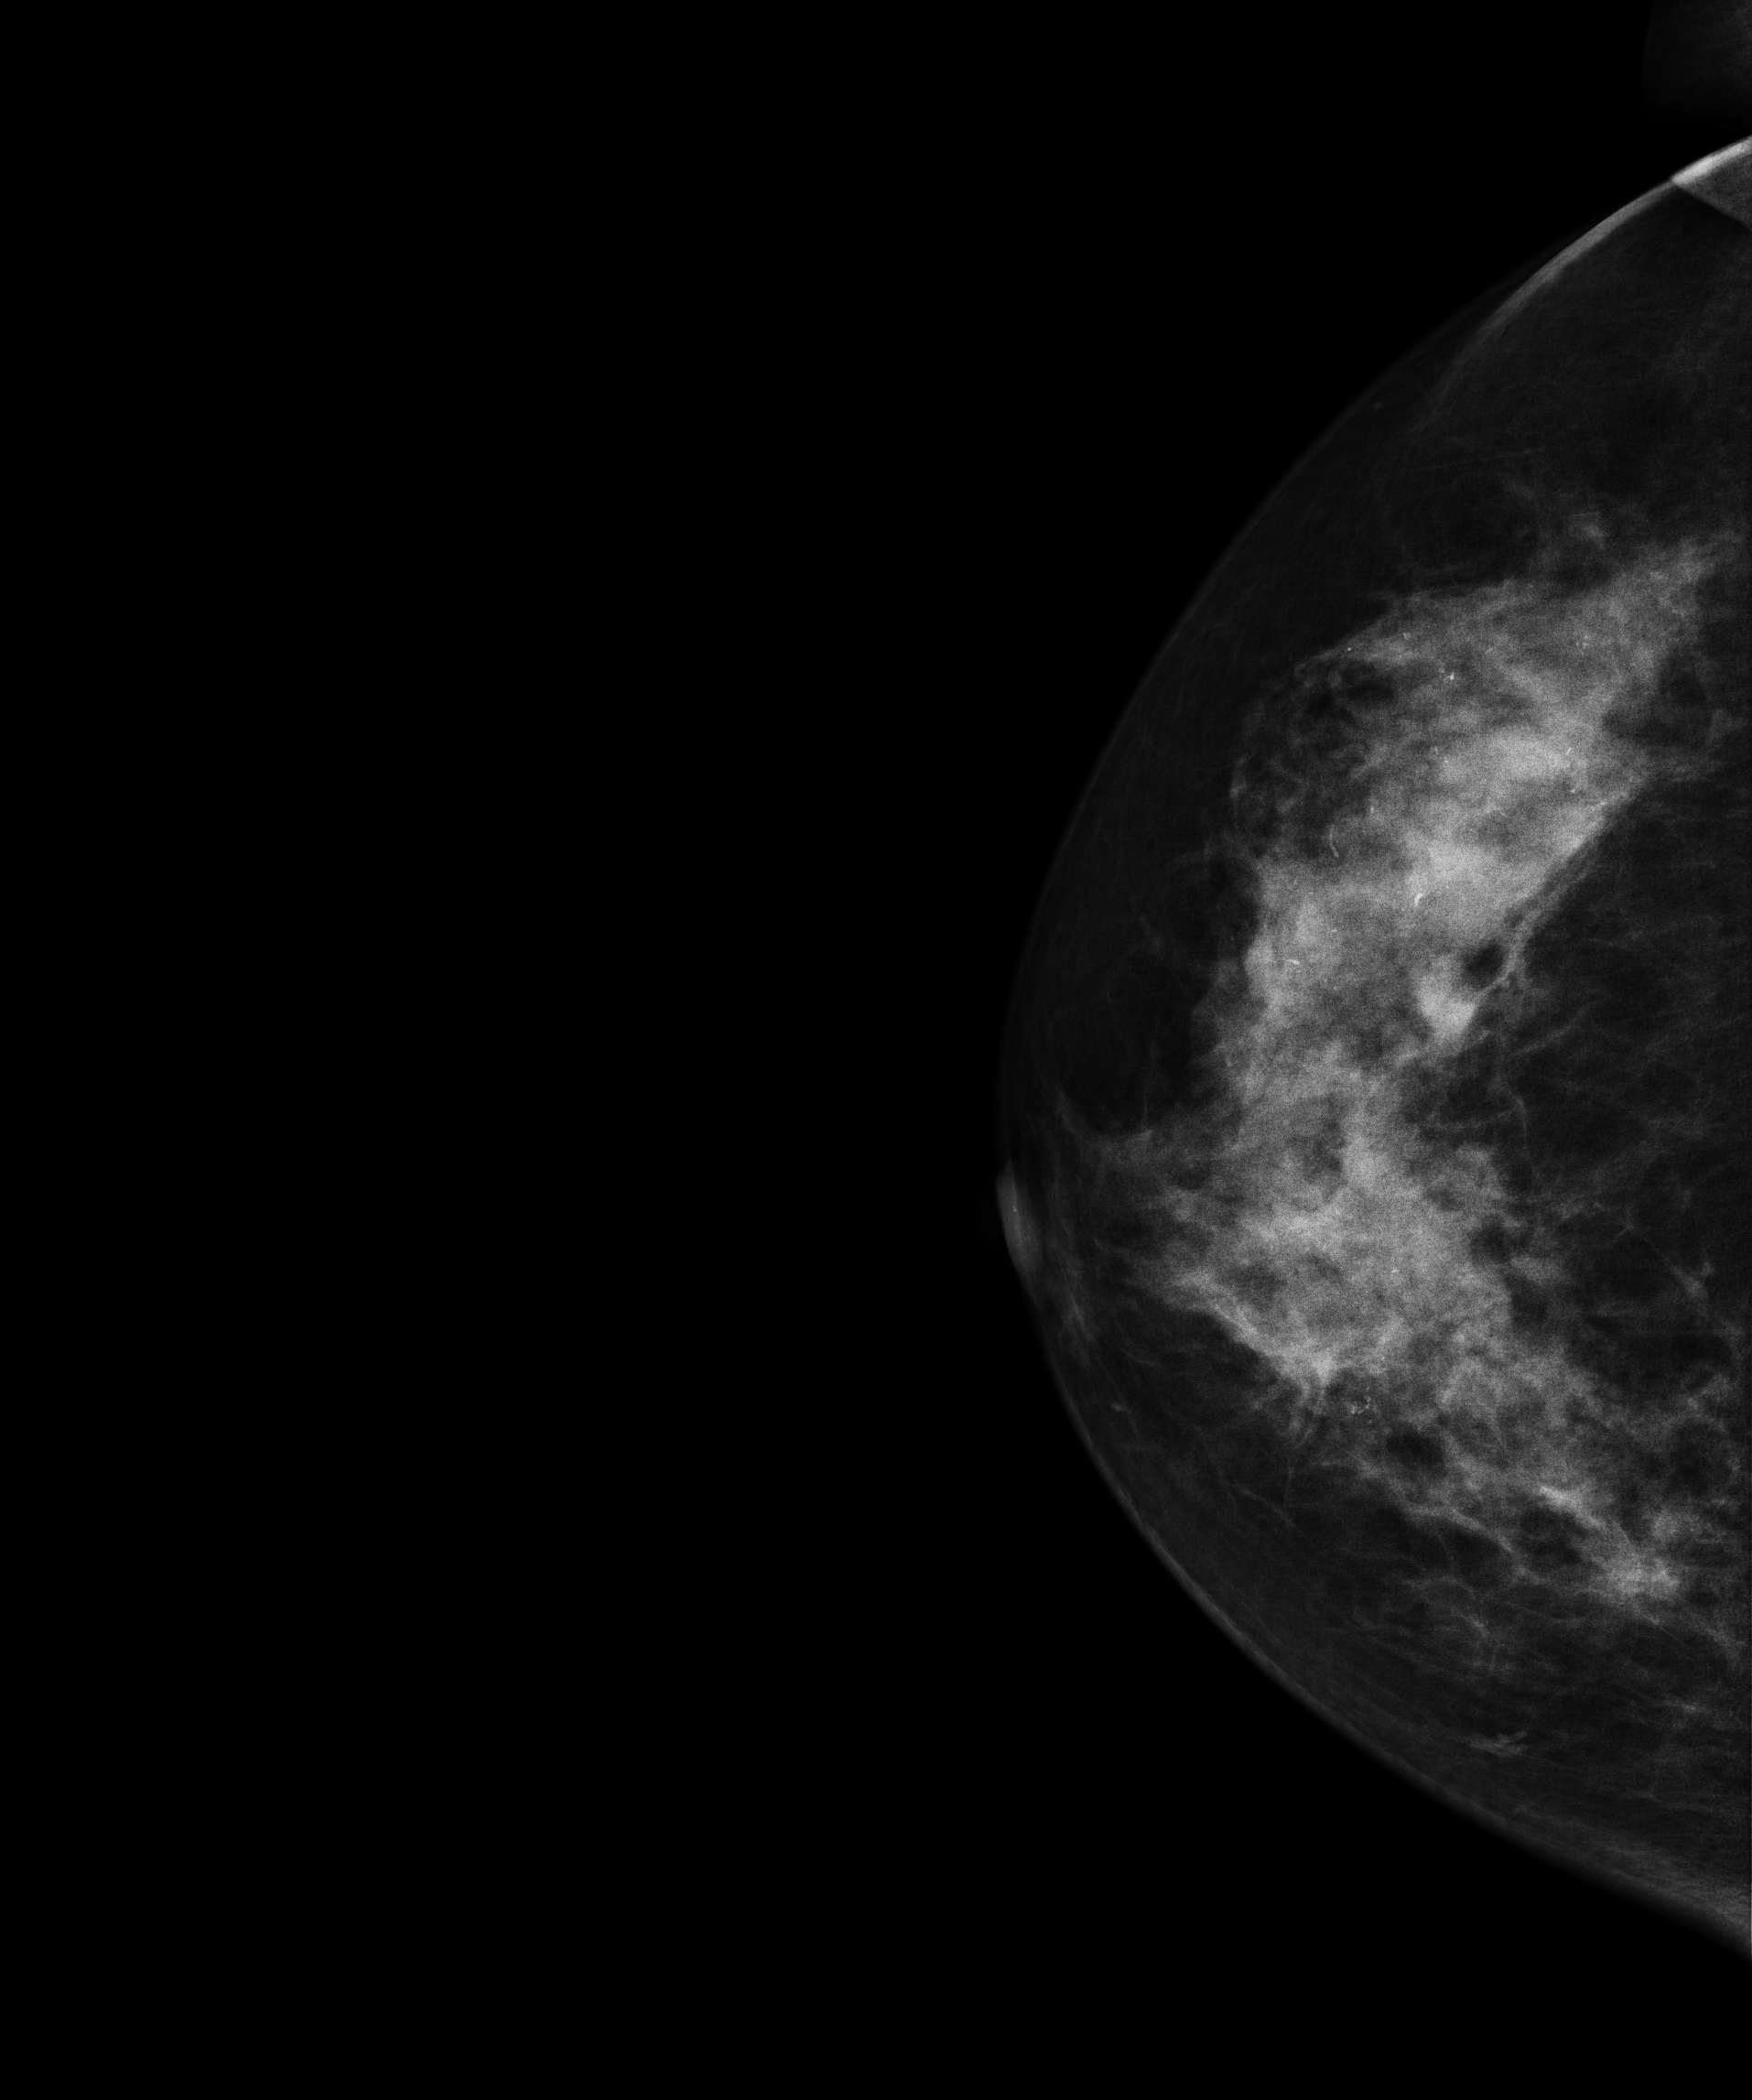
Mammogram — right cranio-caudal. 56 y/o patient.
This breast has calcifications, biopsy-proven malignant.